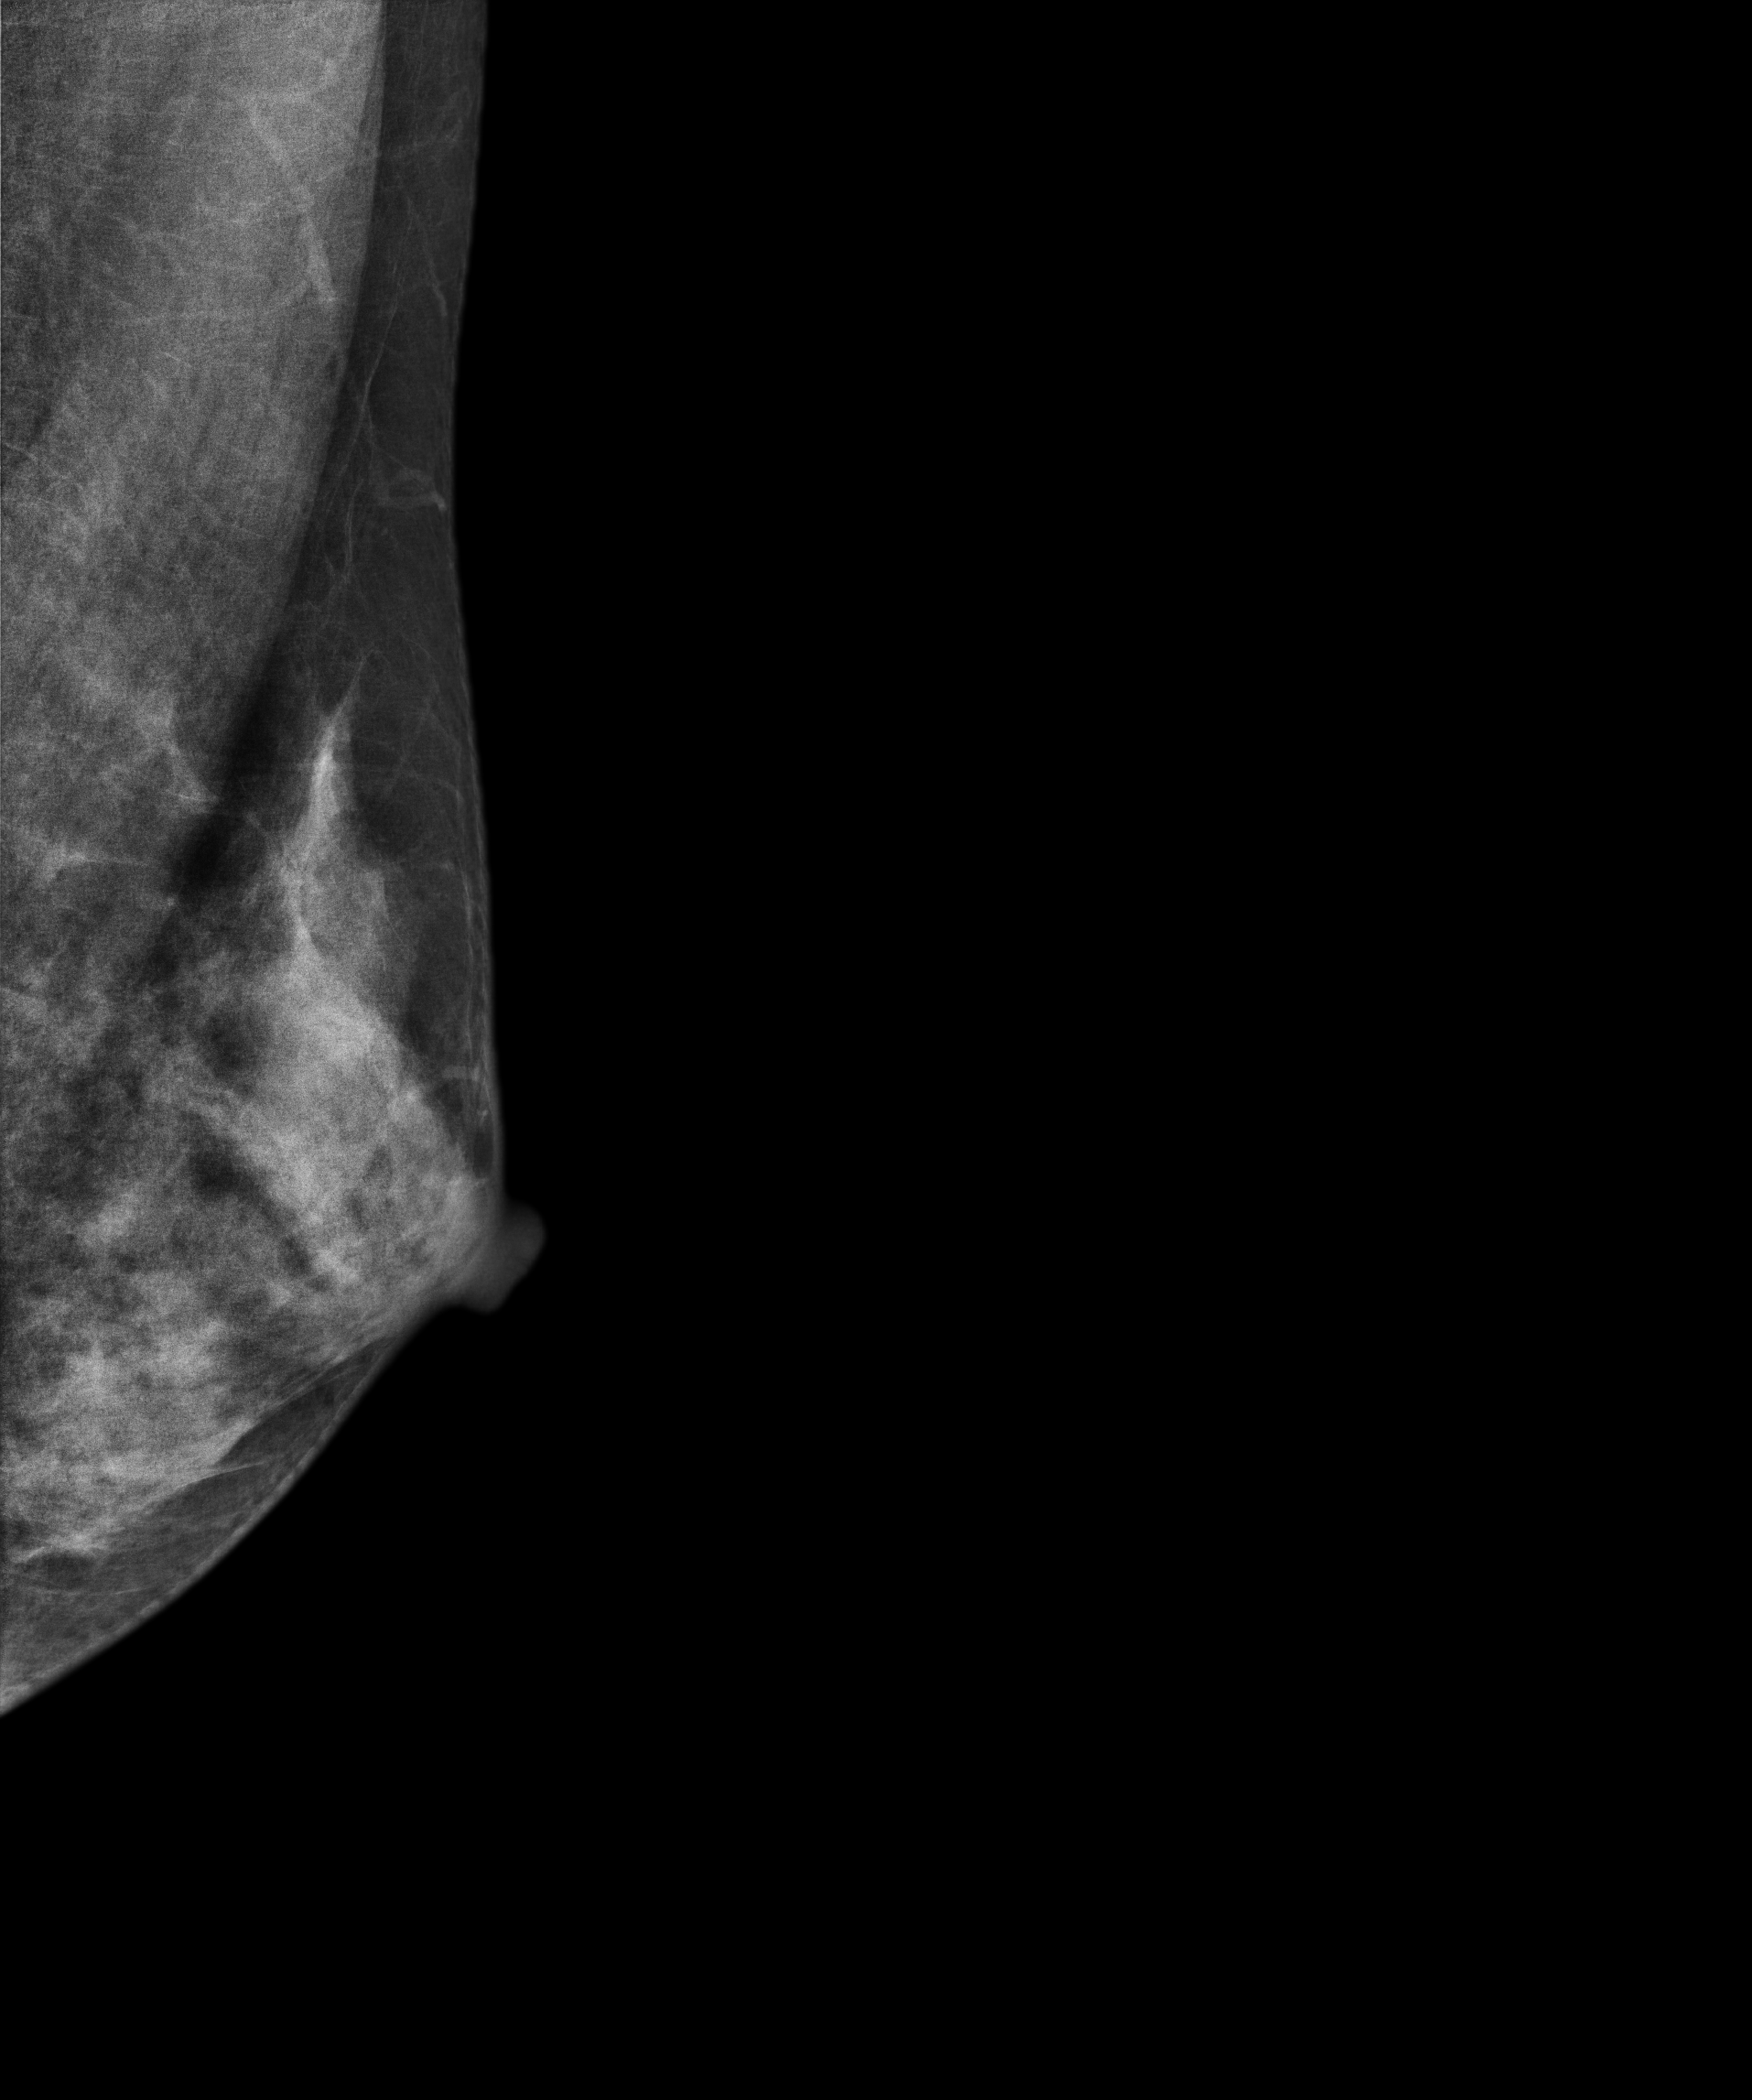
Left-breast mammogram, medio-lateral oblique. Patient age 39.
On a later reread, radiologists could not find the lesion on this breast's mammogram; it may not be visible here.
This breast has a mass, biopsy-proven benign.